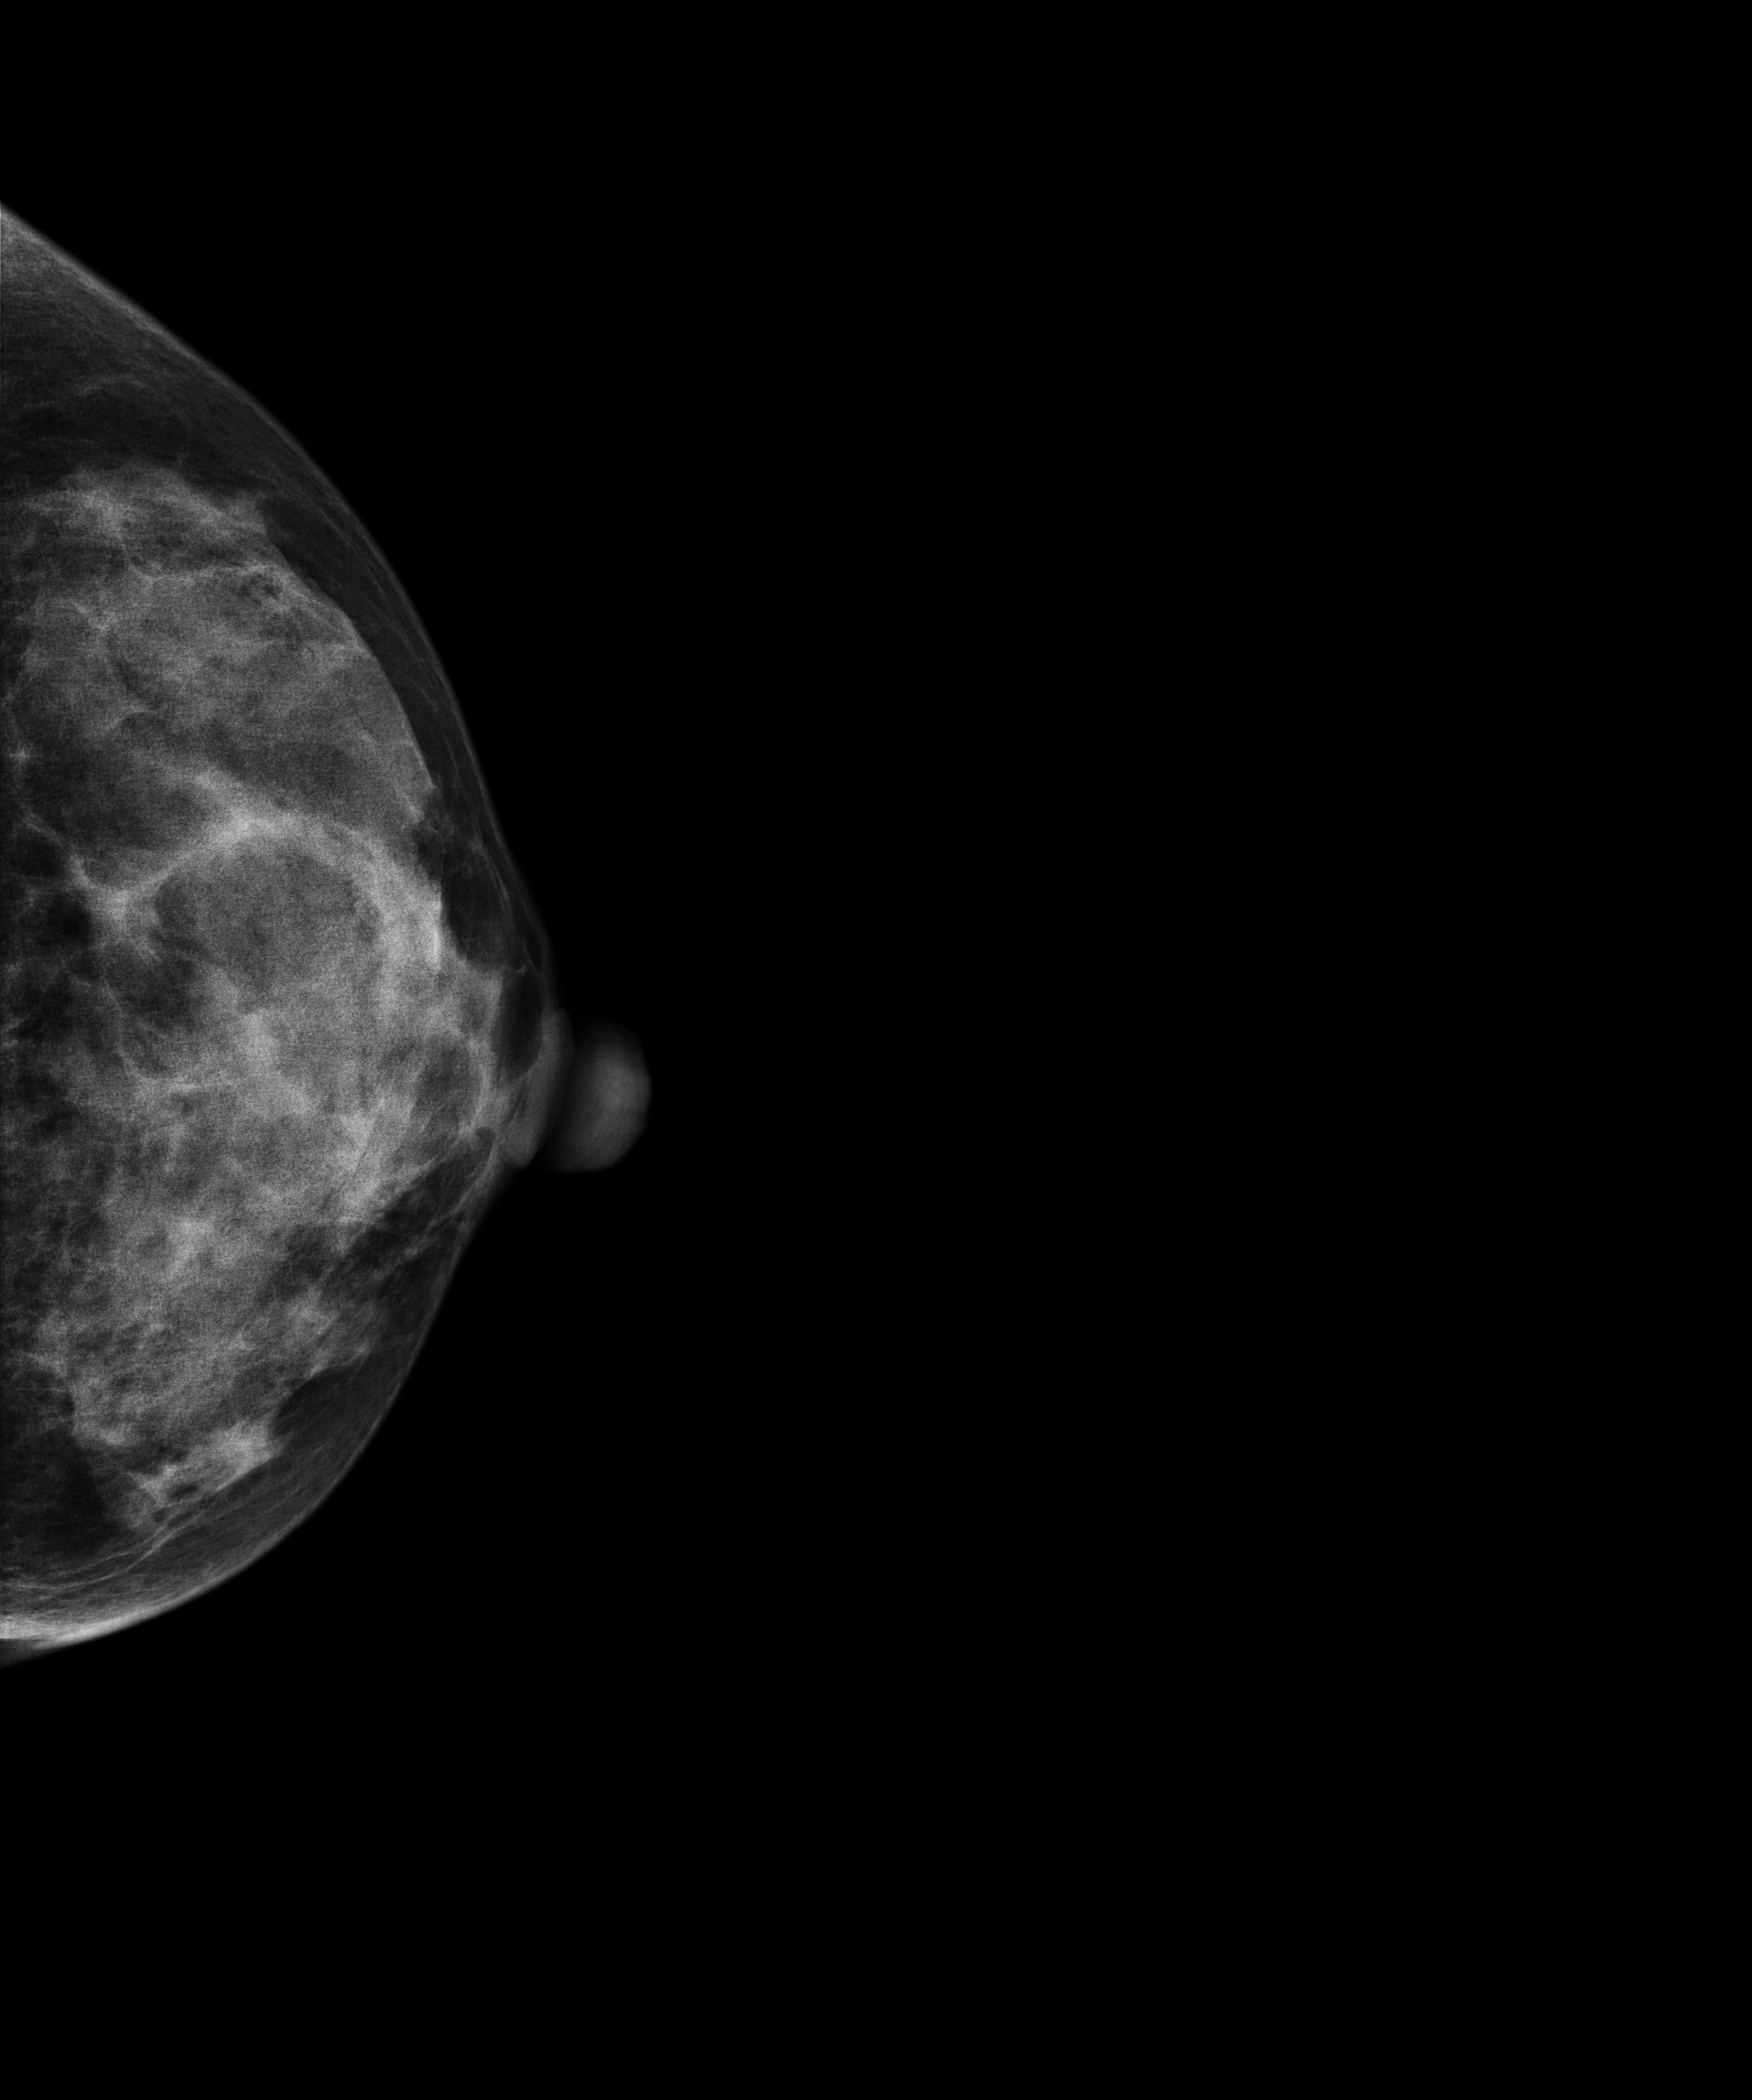
CC mammogram of the left breast. 49 y/o patient.
Contralateral breast — no documented abnormality on this side.